Digital mammography. Left breast, cranio-caudal projection. 42-year-old patient.
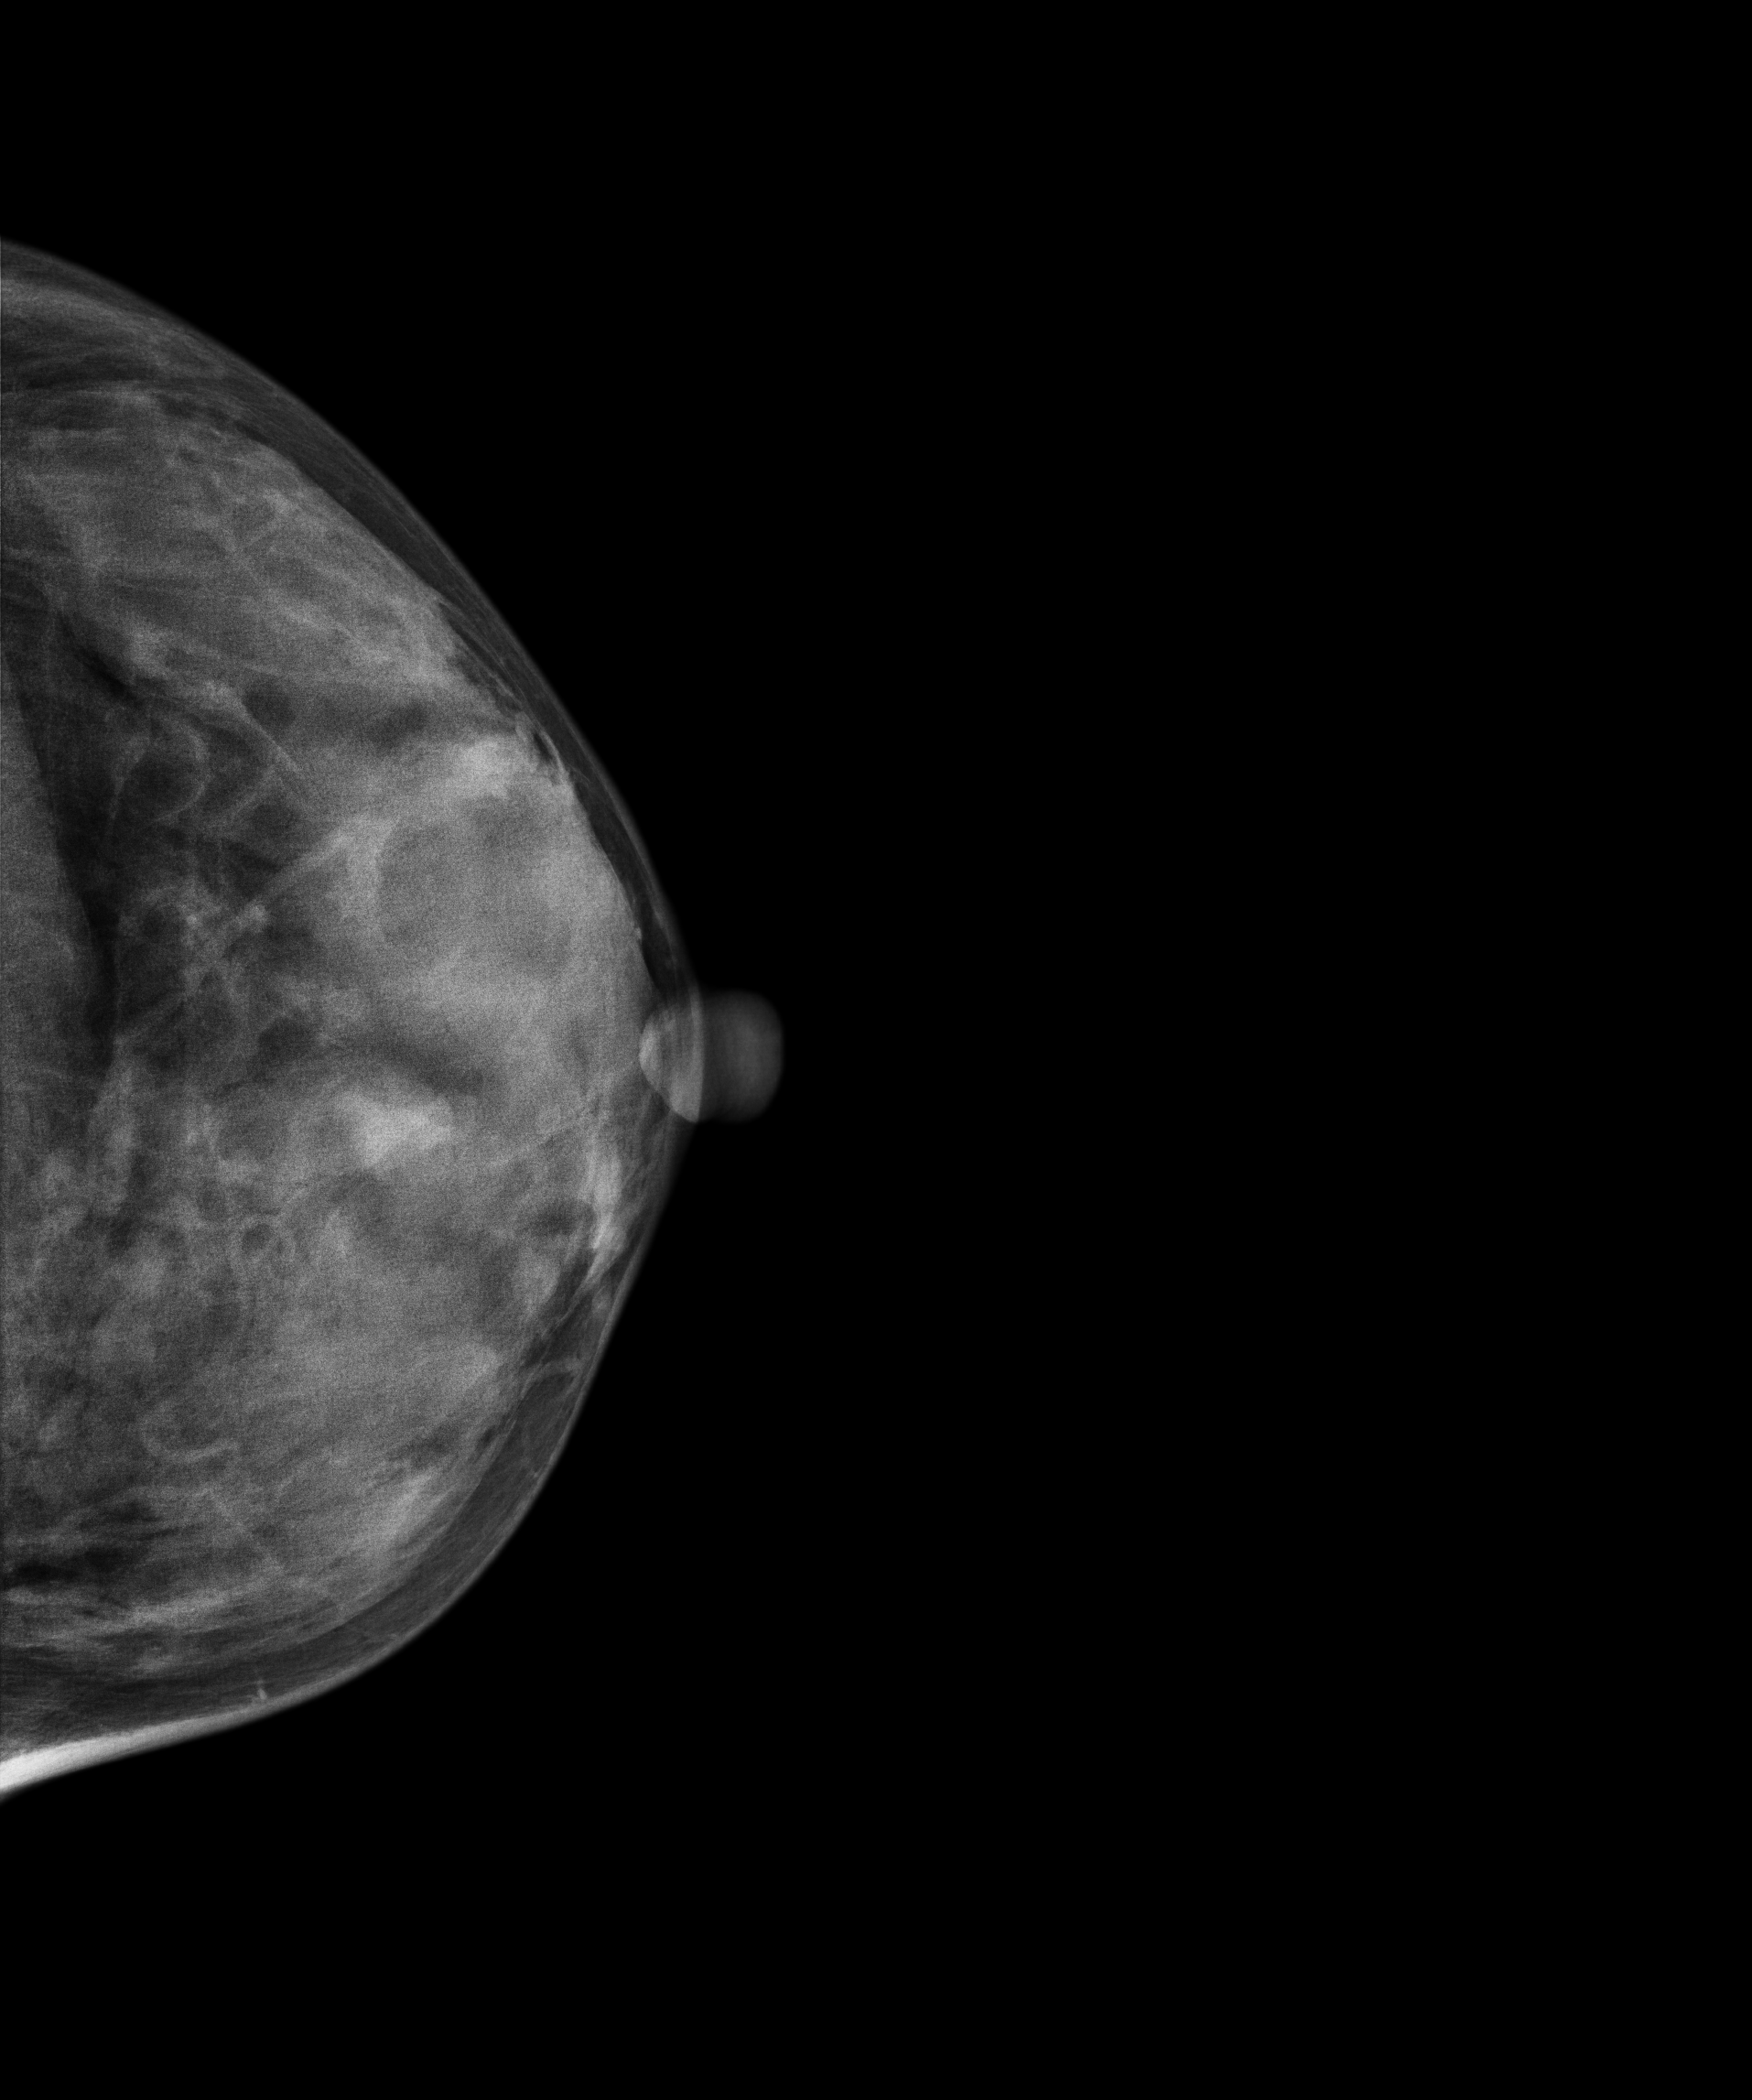
This breast has a mass, biopsy-confirmed benign.